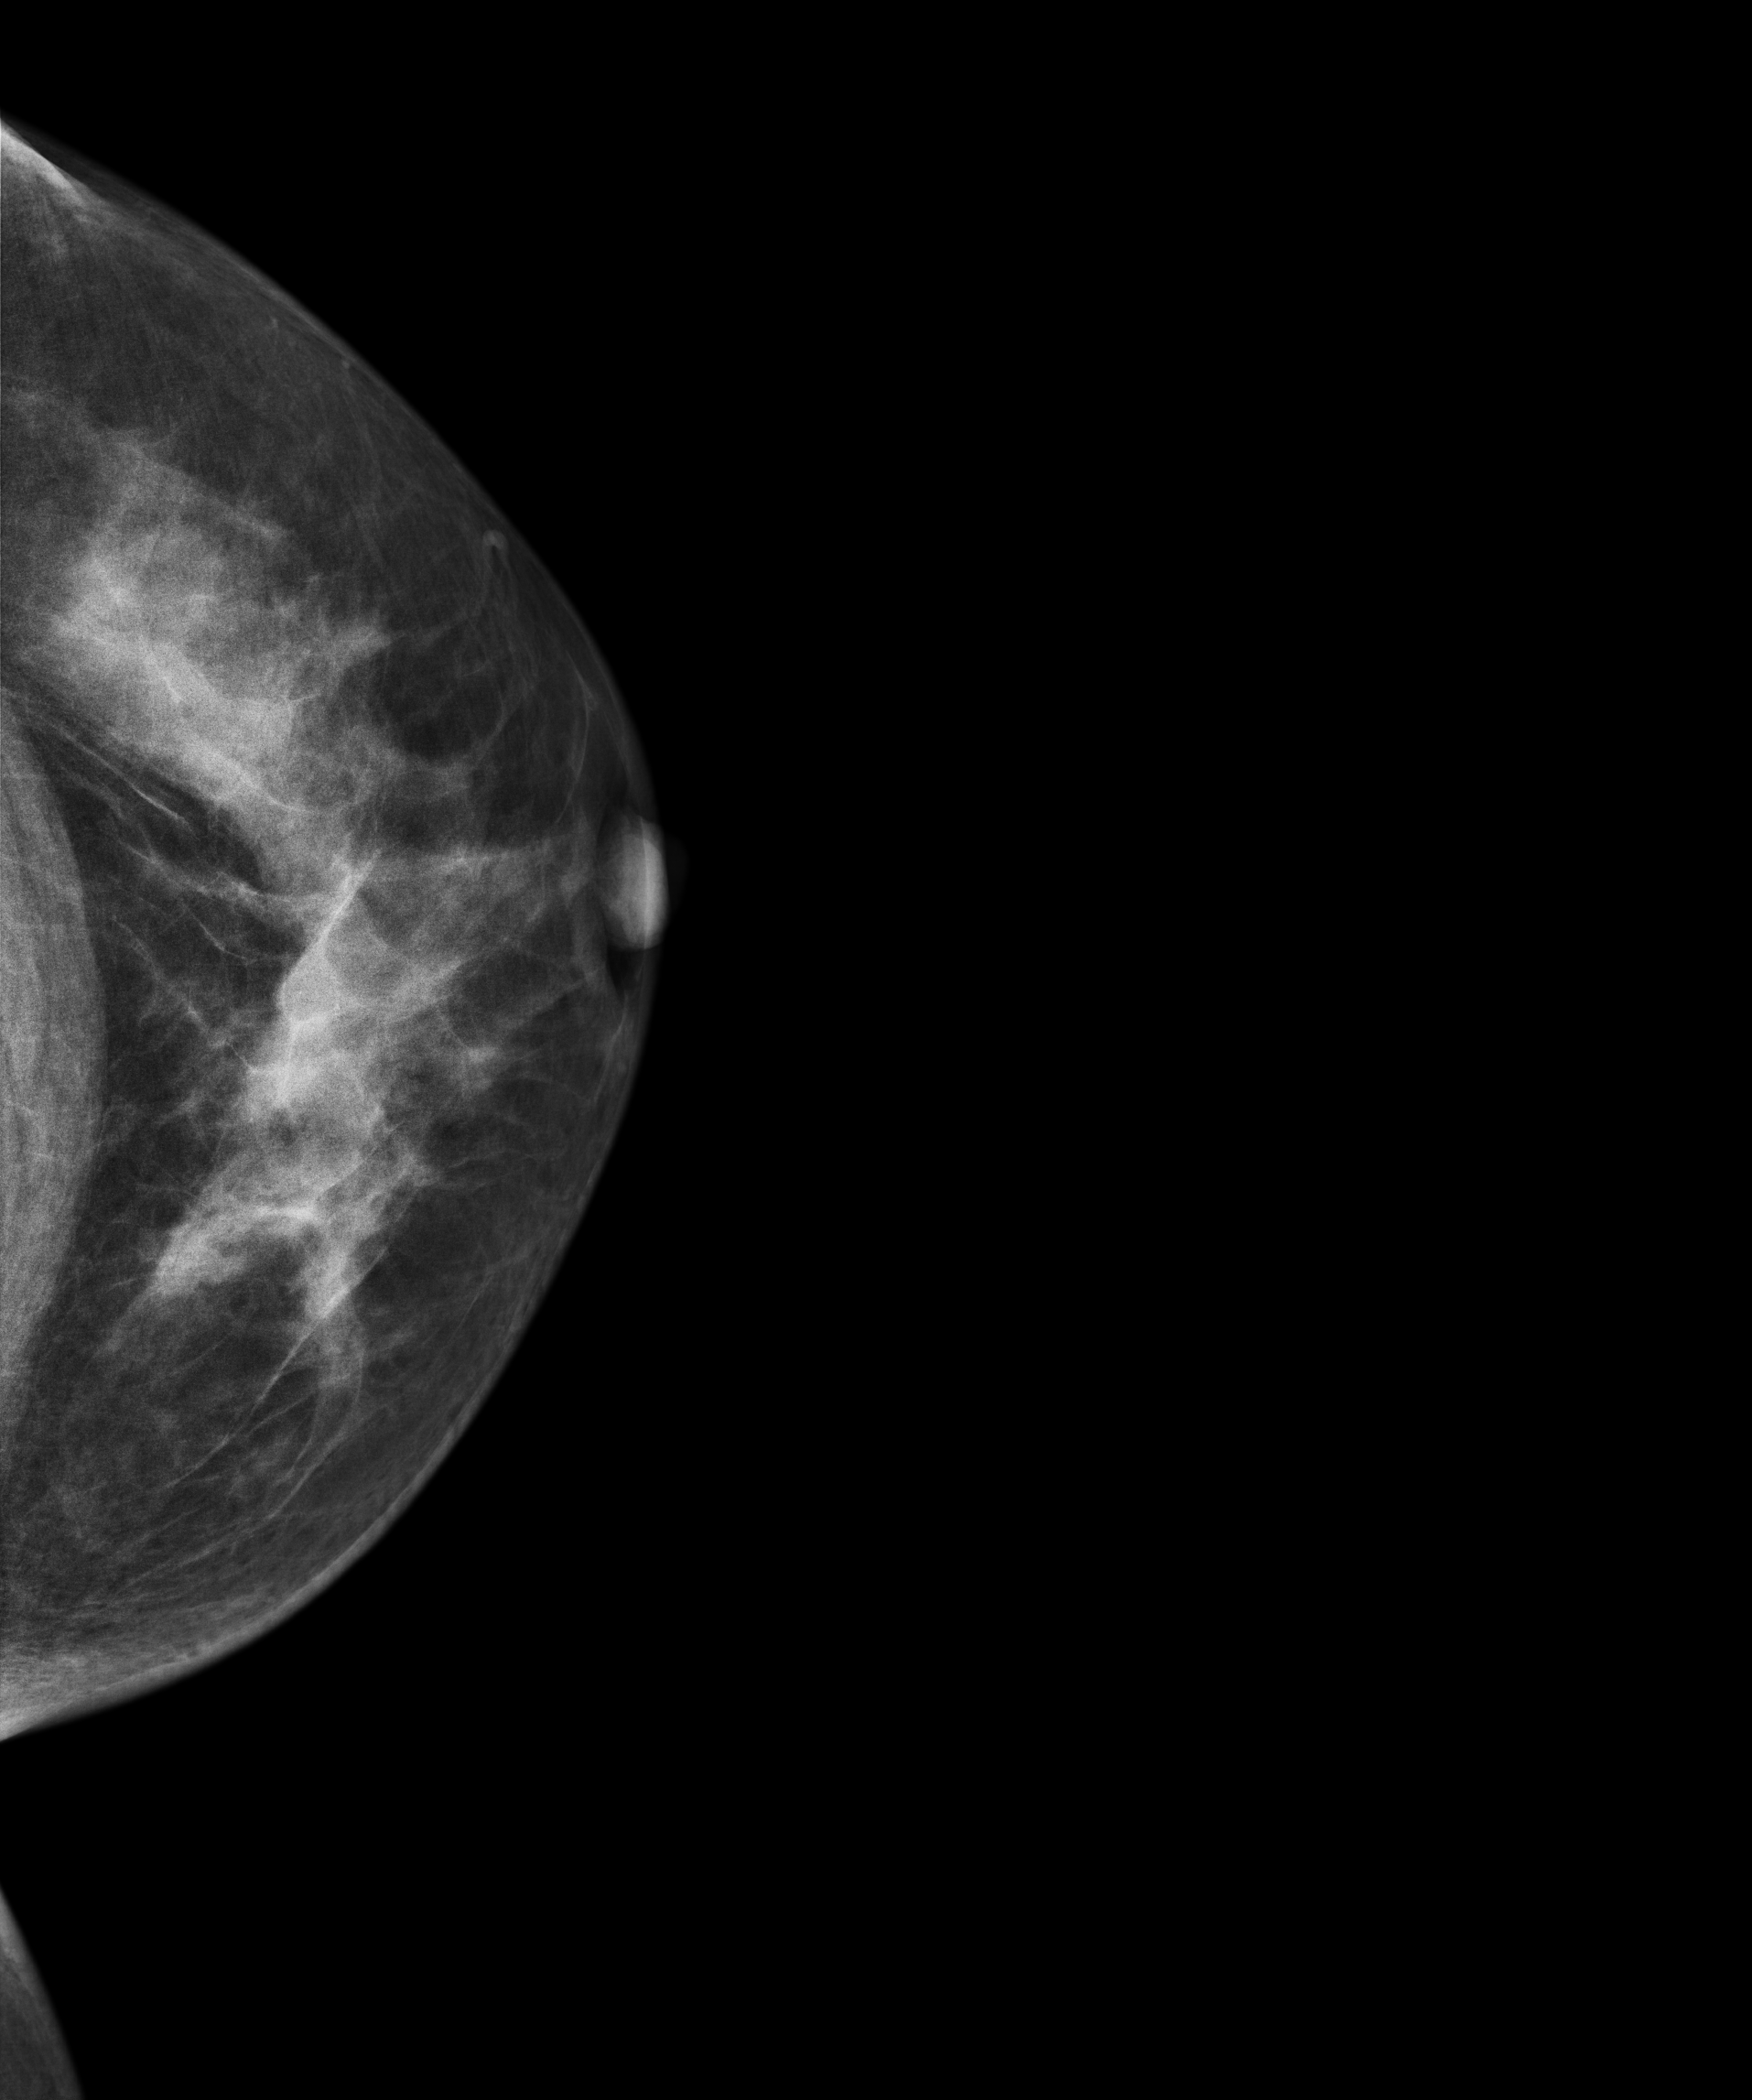
Mammogram, left breast, cranio-caudal view. 48-year-old patient.
This breast has a mass, biopsy-proven malignant.